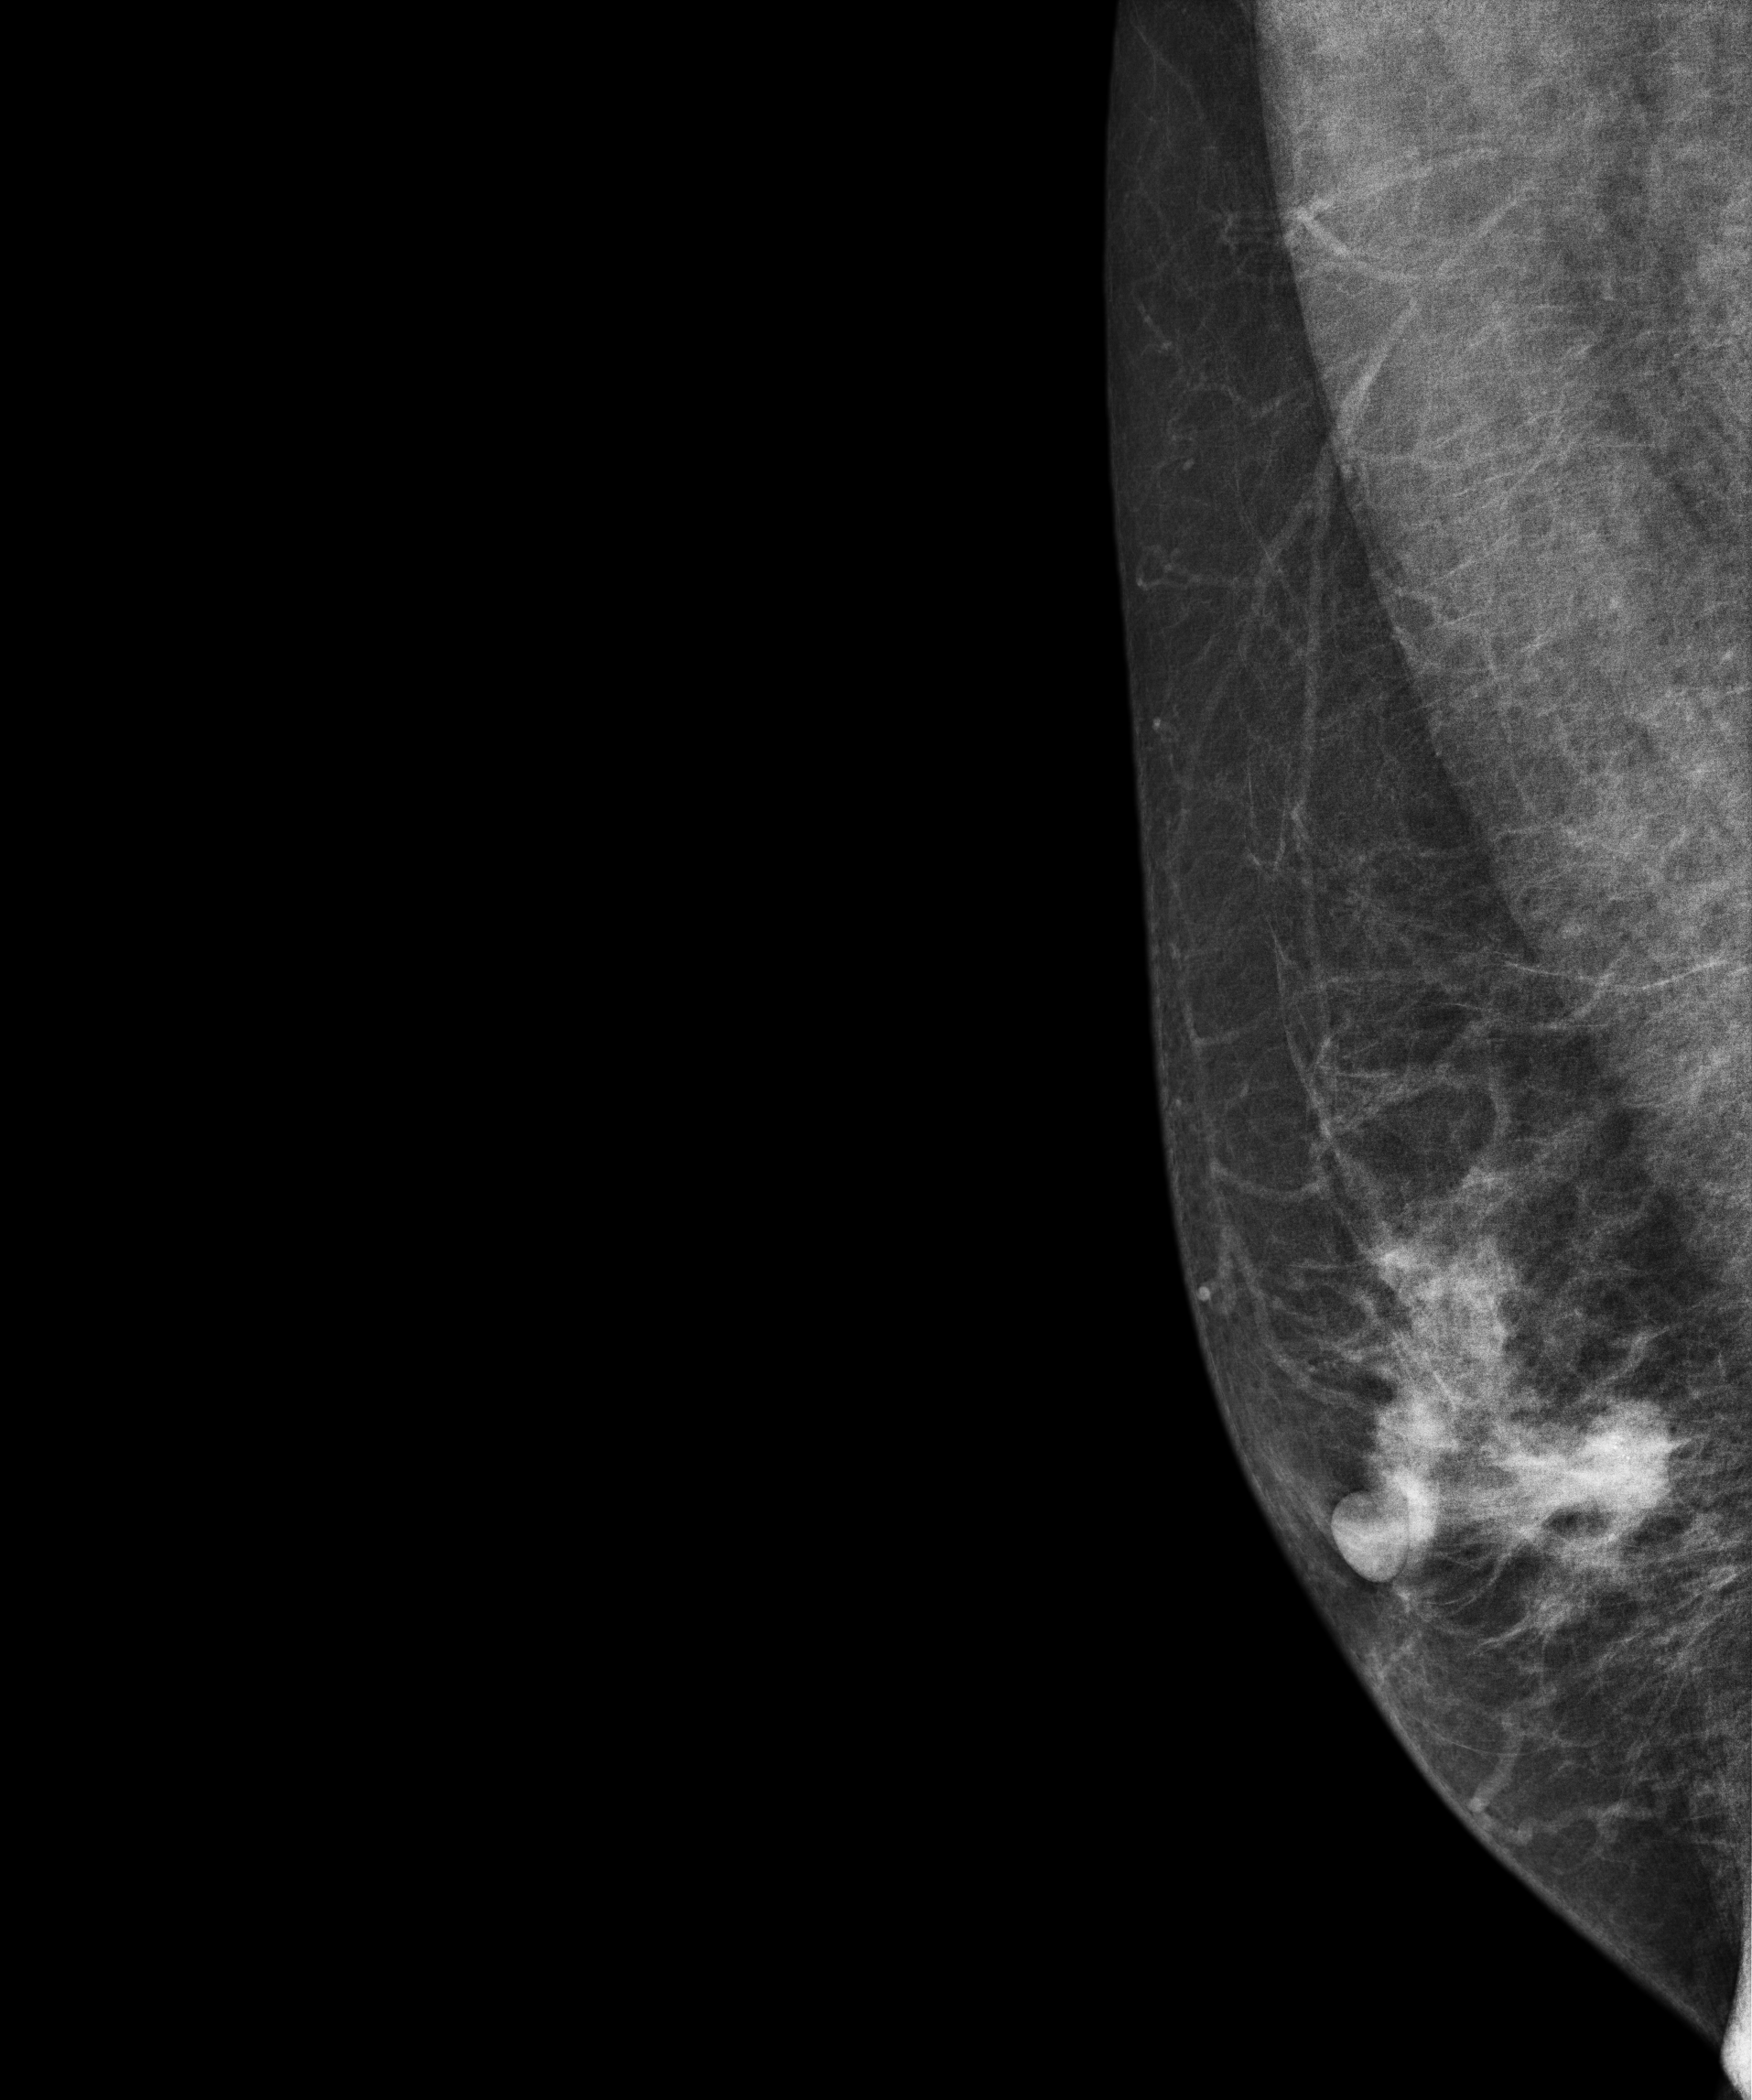
Medio-lateral oblique mammogram of the right breast. Patient age 59.
This breast has a mass and calcifications, biopsy-proven malignant.